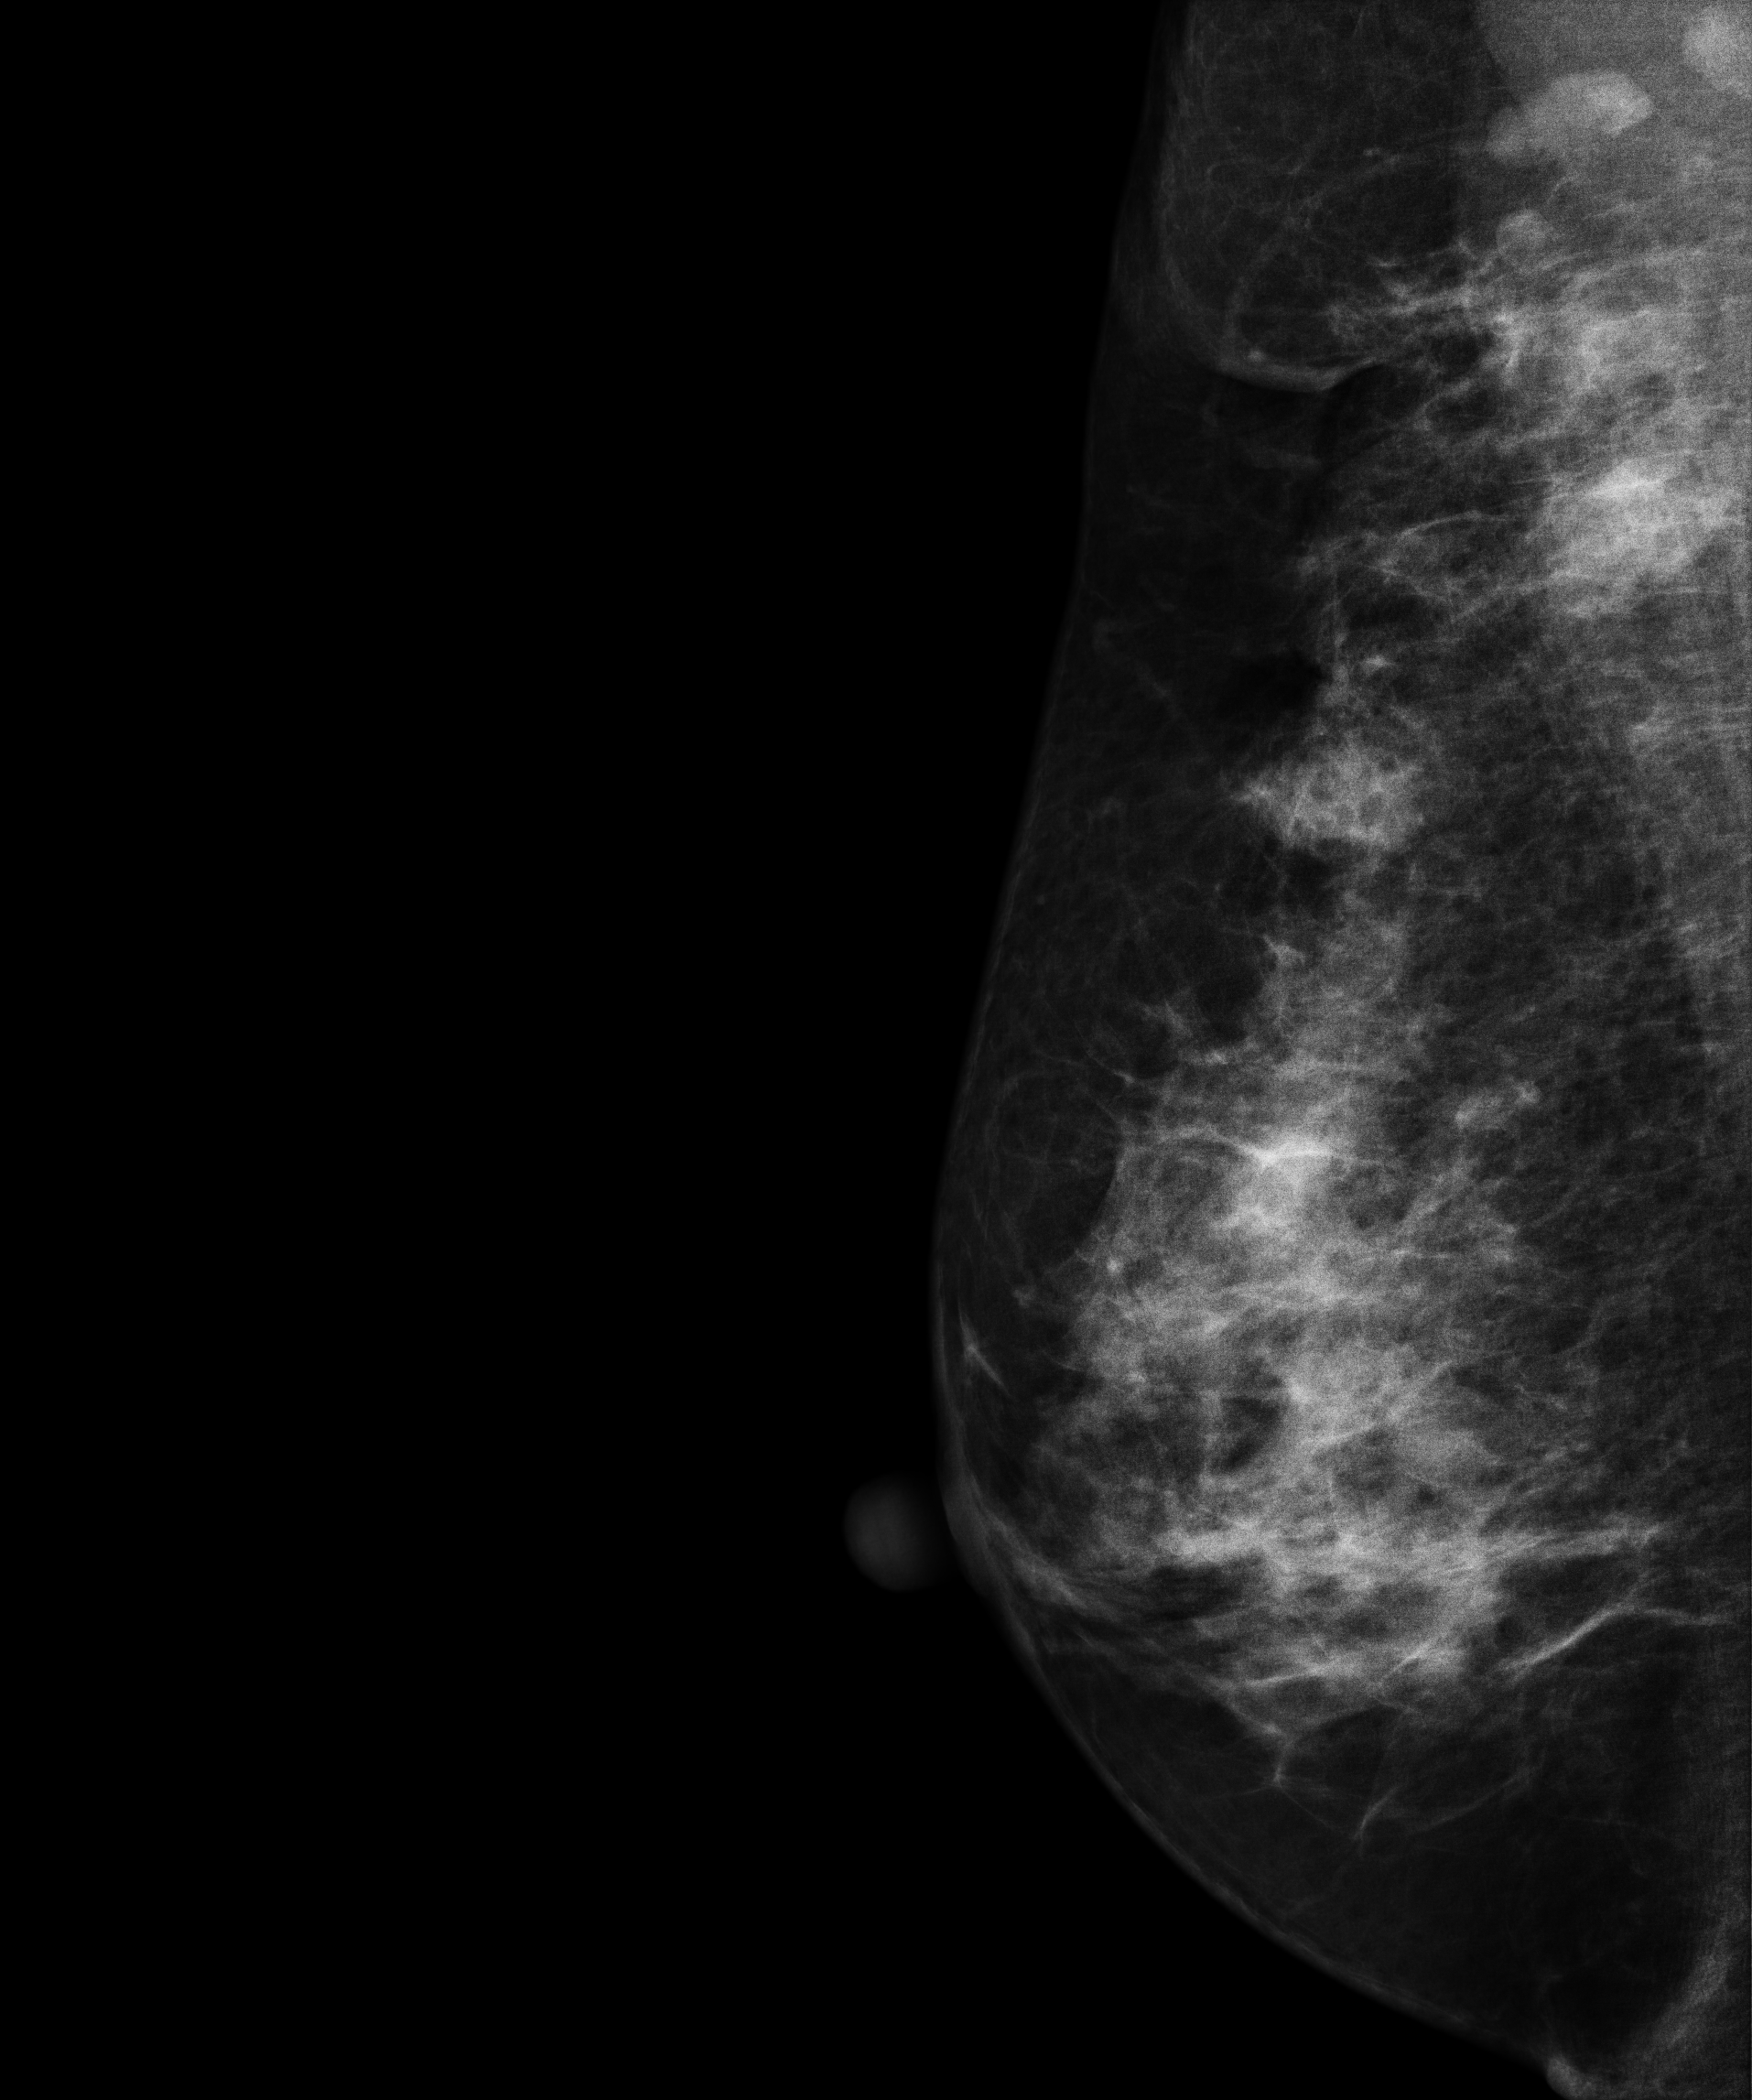
MLO mammogram of the right breast. 51 y/o patient.
This breast has a mass, pathology-confirmed malignant.